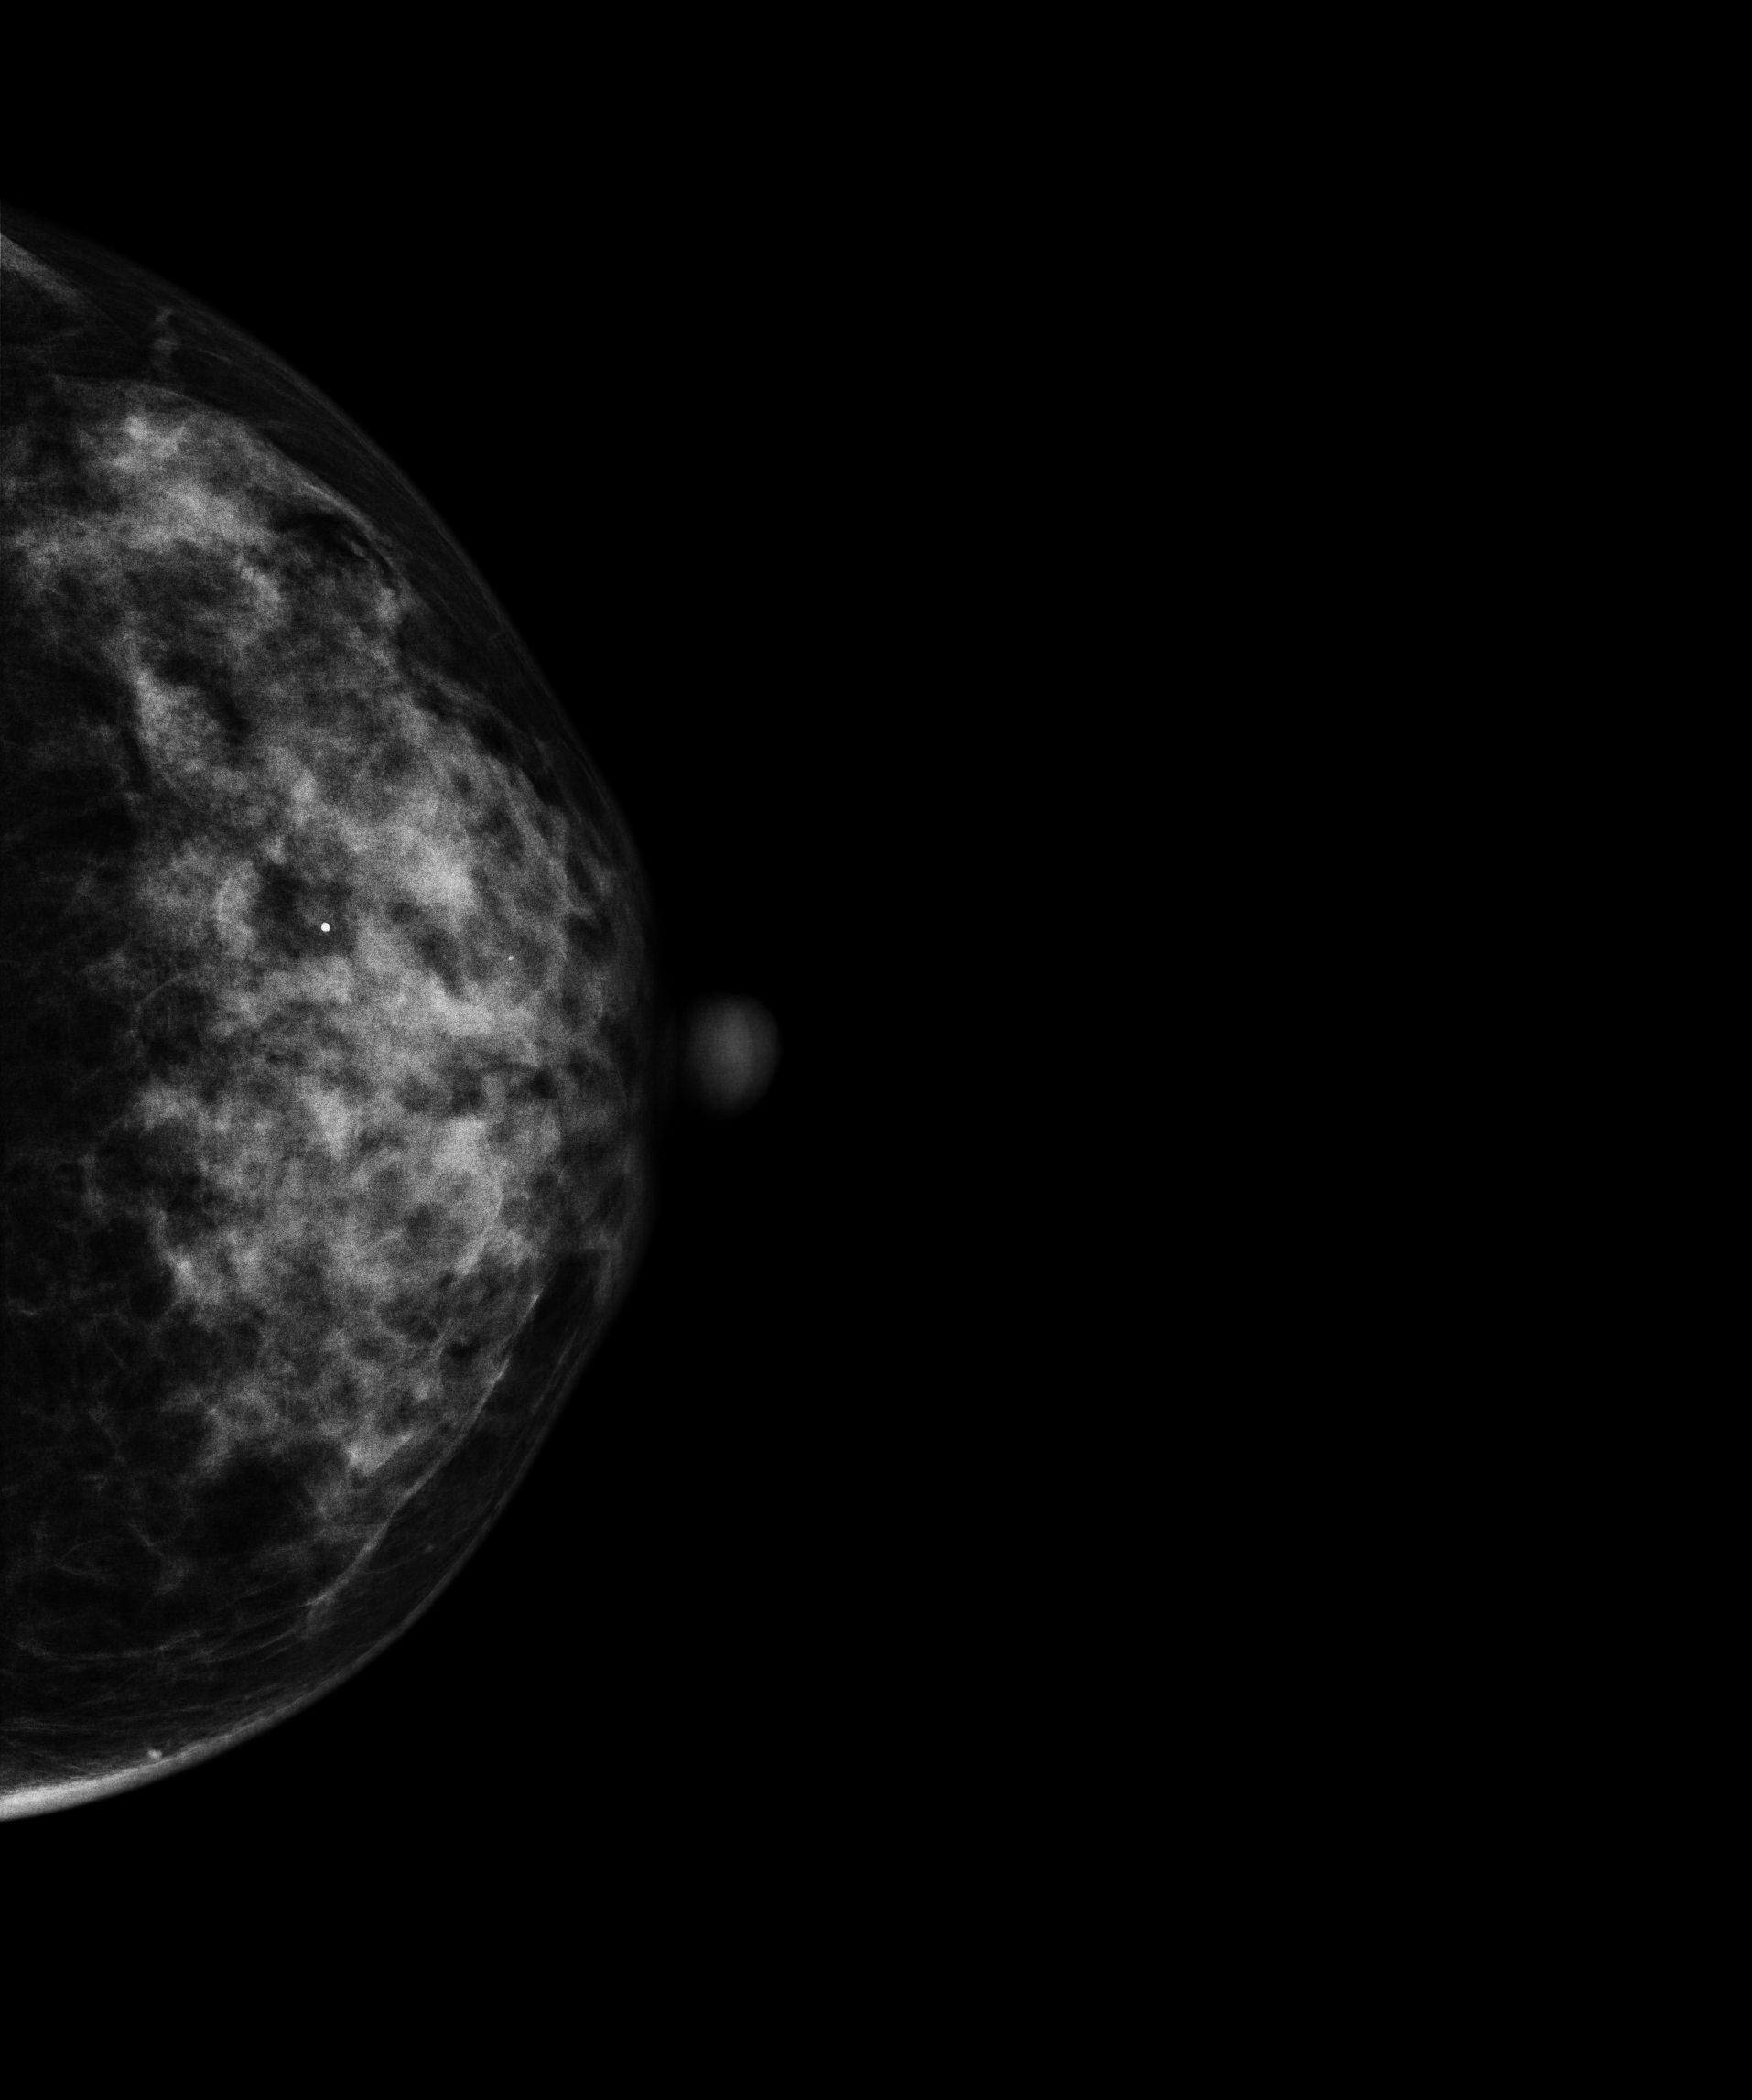
Digital mammography. Left breast, CC projection. Patient age 50.
Contralateral breast — no documented abnormality on this side.